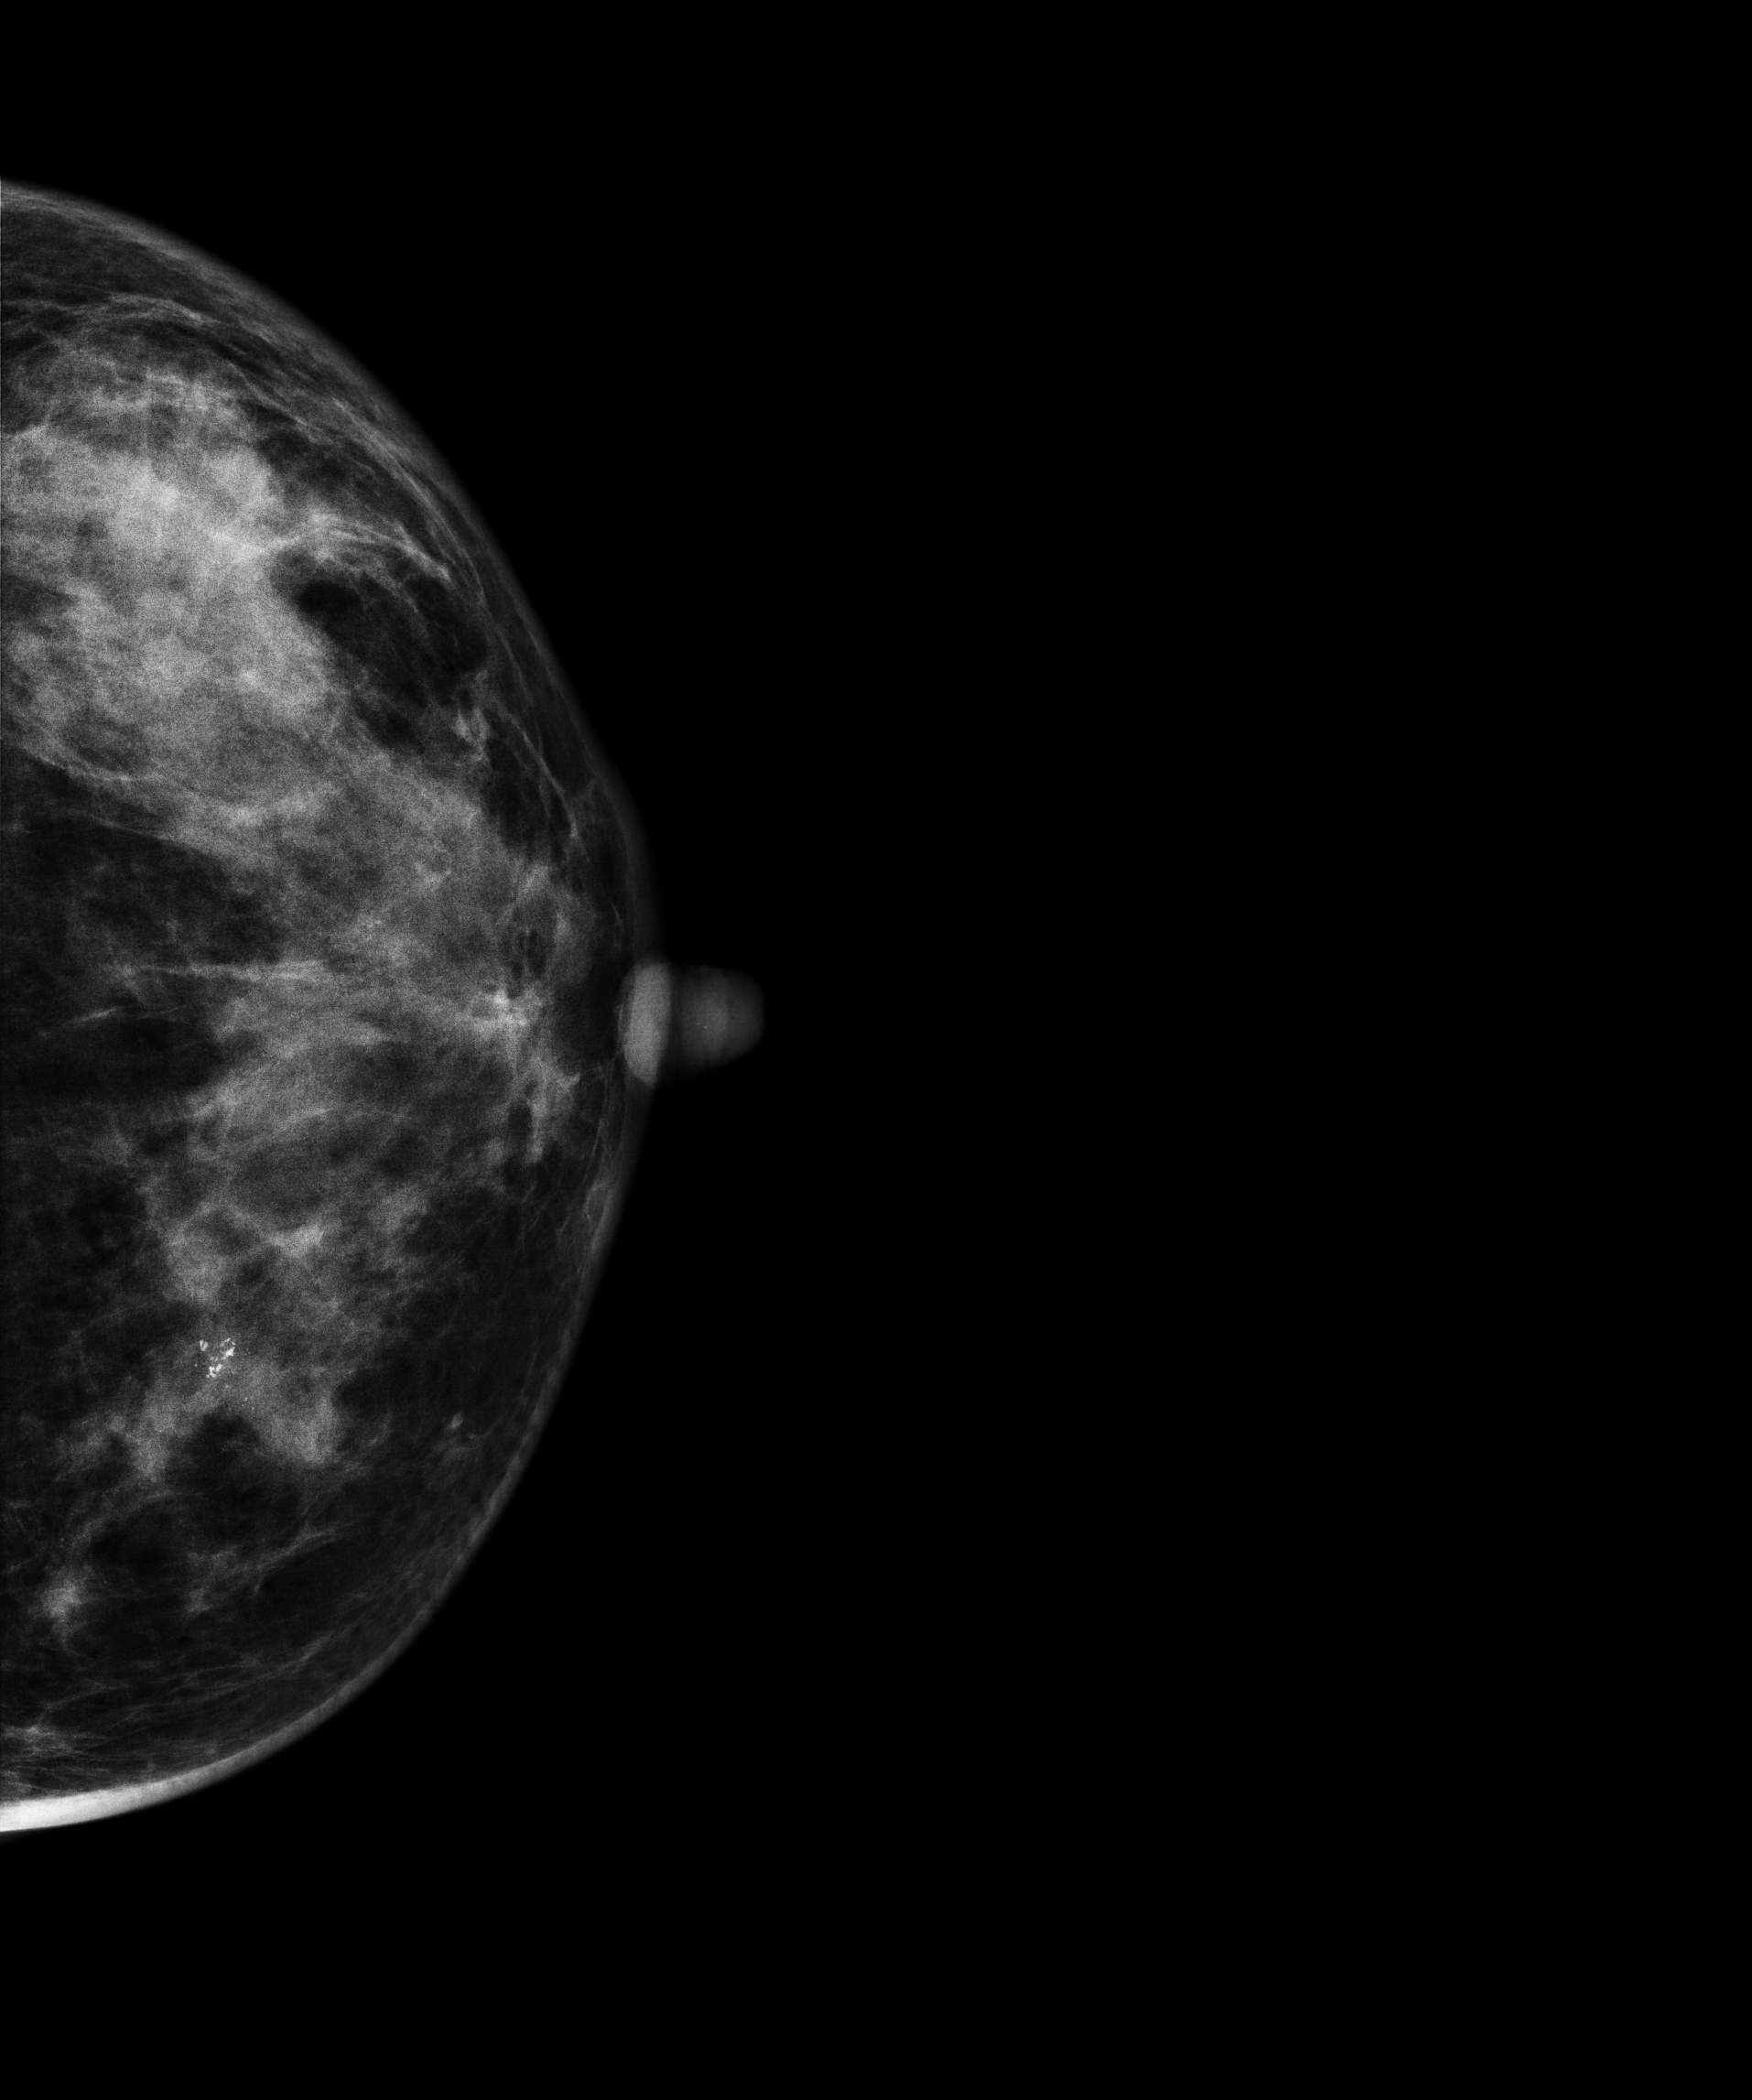
Mammogram, left breast, cranio-caudal view. Patient age 46.
This breast has calcifications, biopsy-proven malignant. Molecular subtype: HER2-enriched.